Digital mammography. Right breast, cranio-caudal projection. Patient age 87.
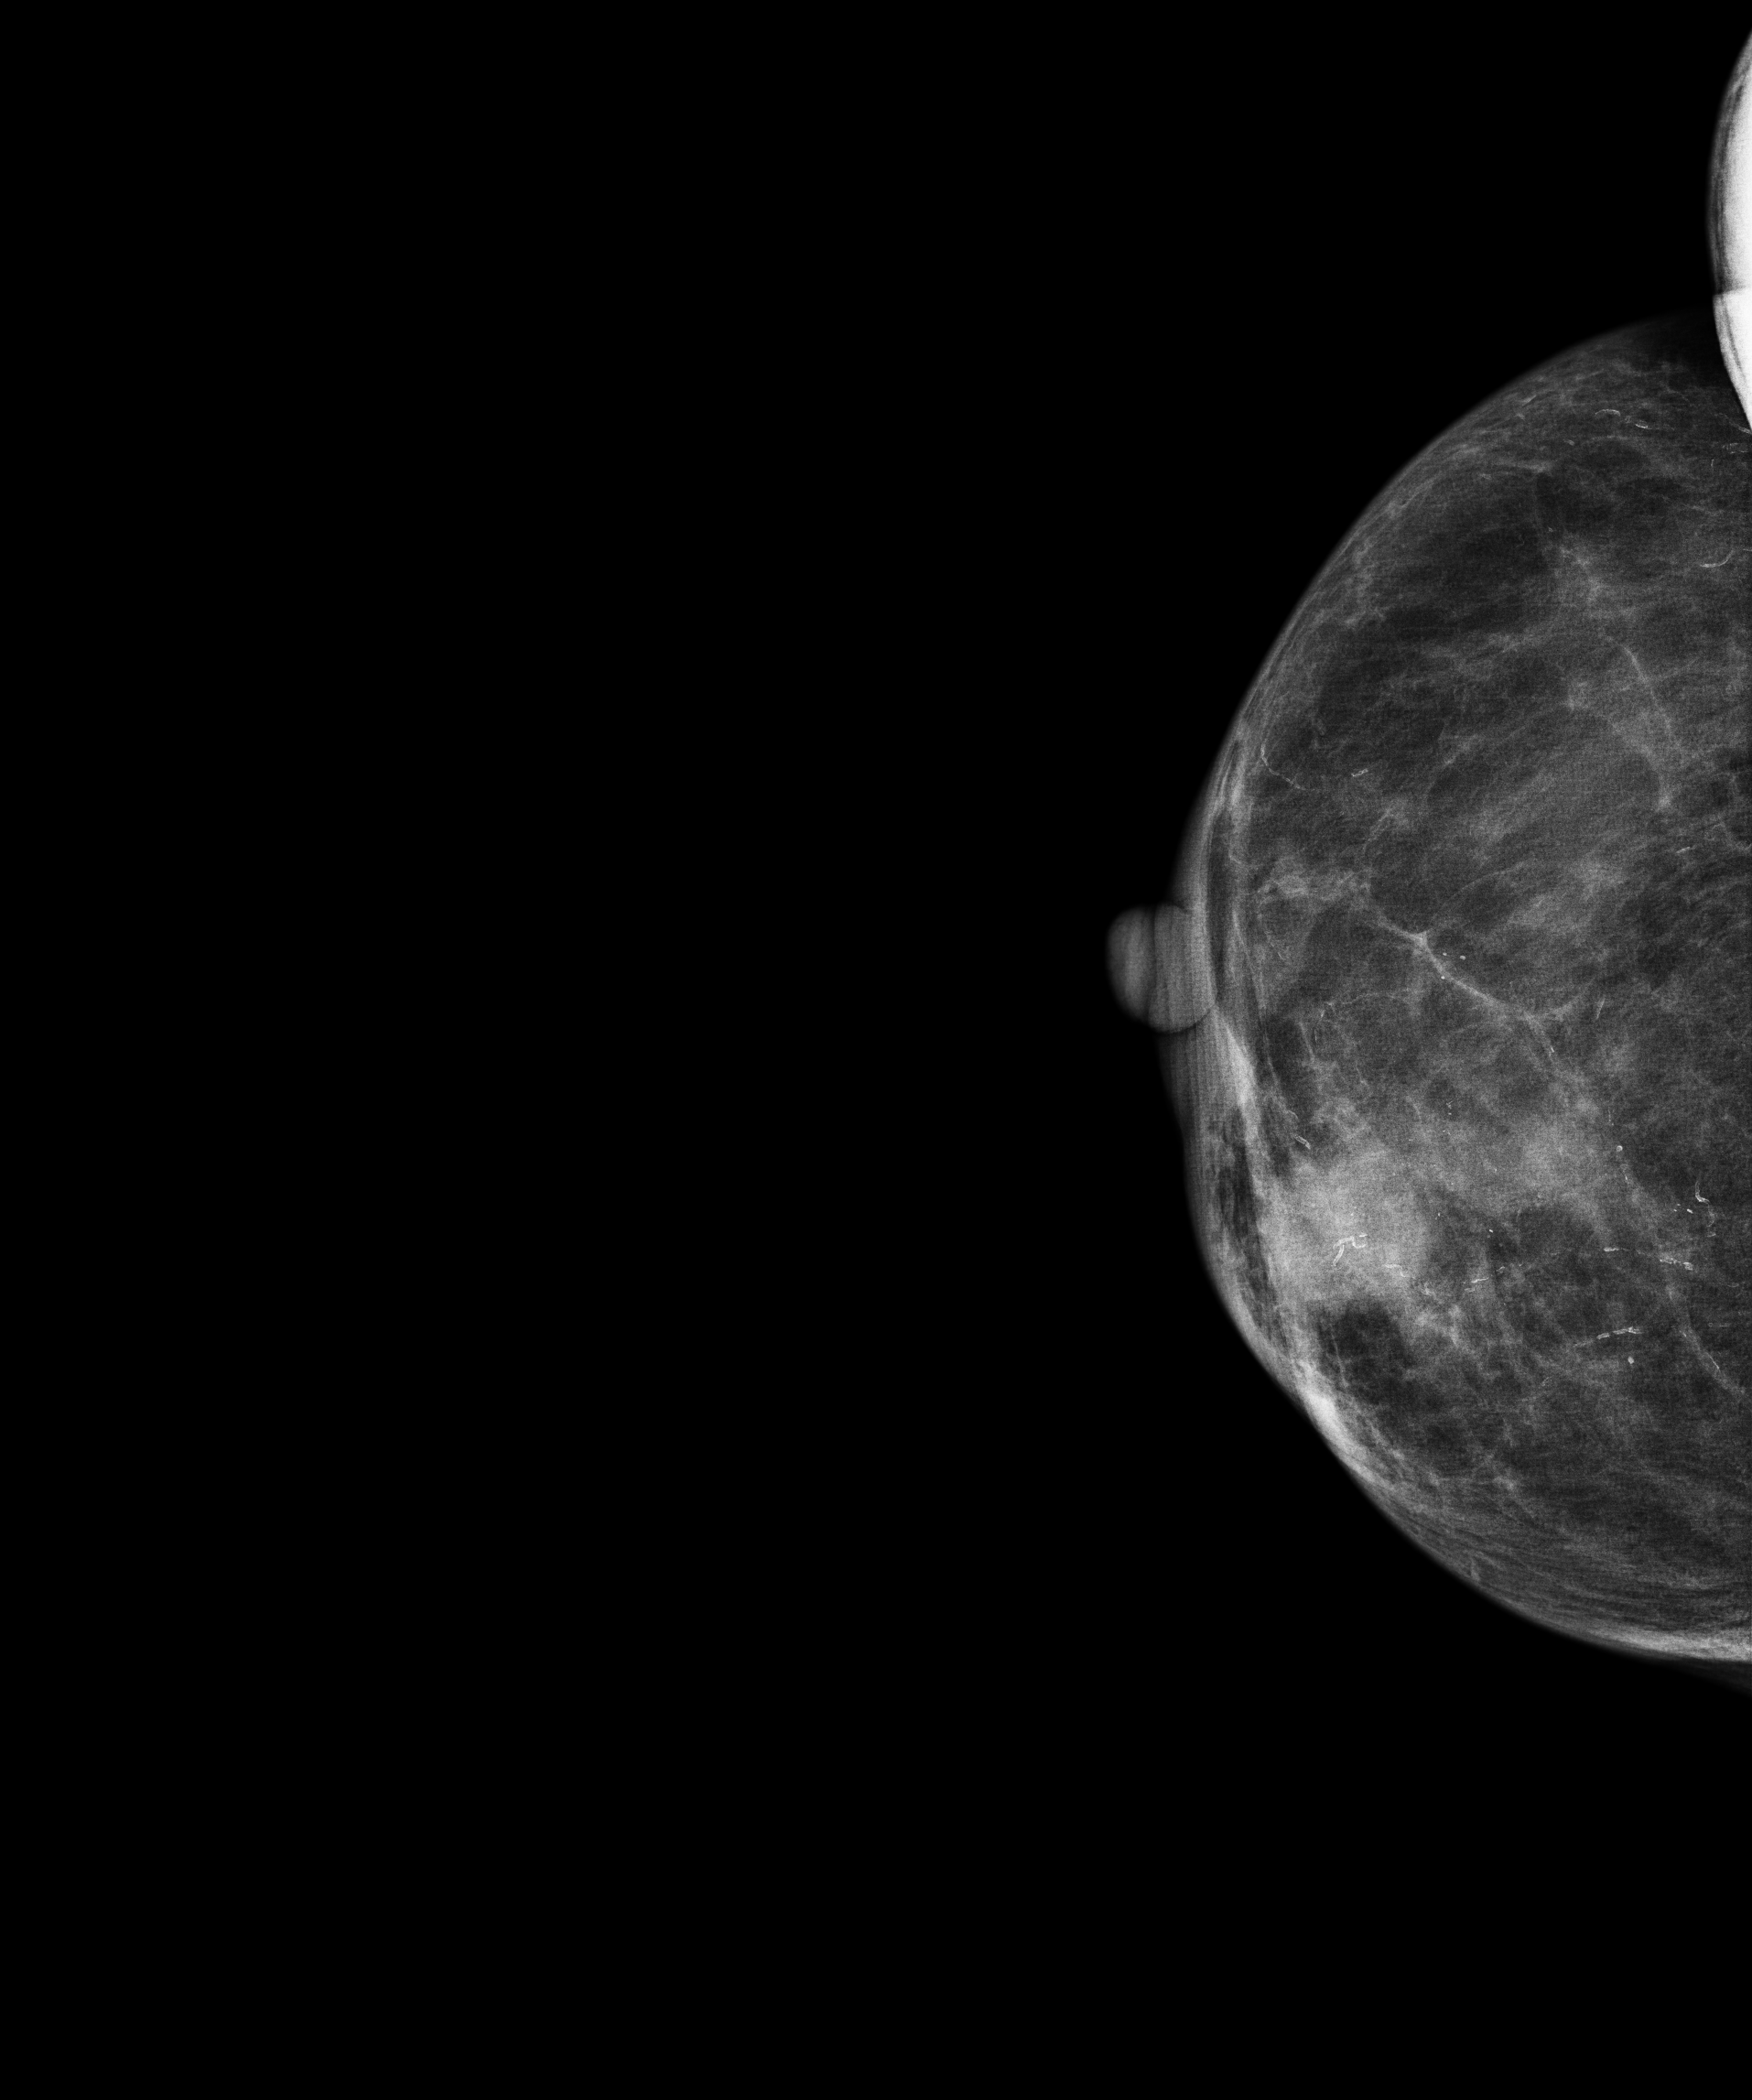
This breast has a mass and calcifications, biopsy-confirmed malignant. Molecular subtype: HER2-enriched.